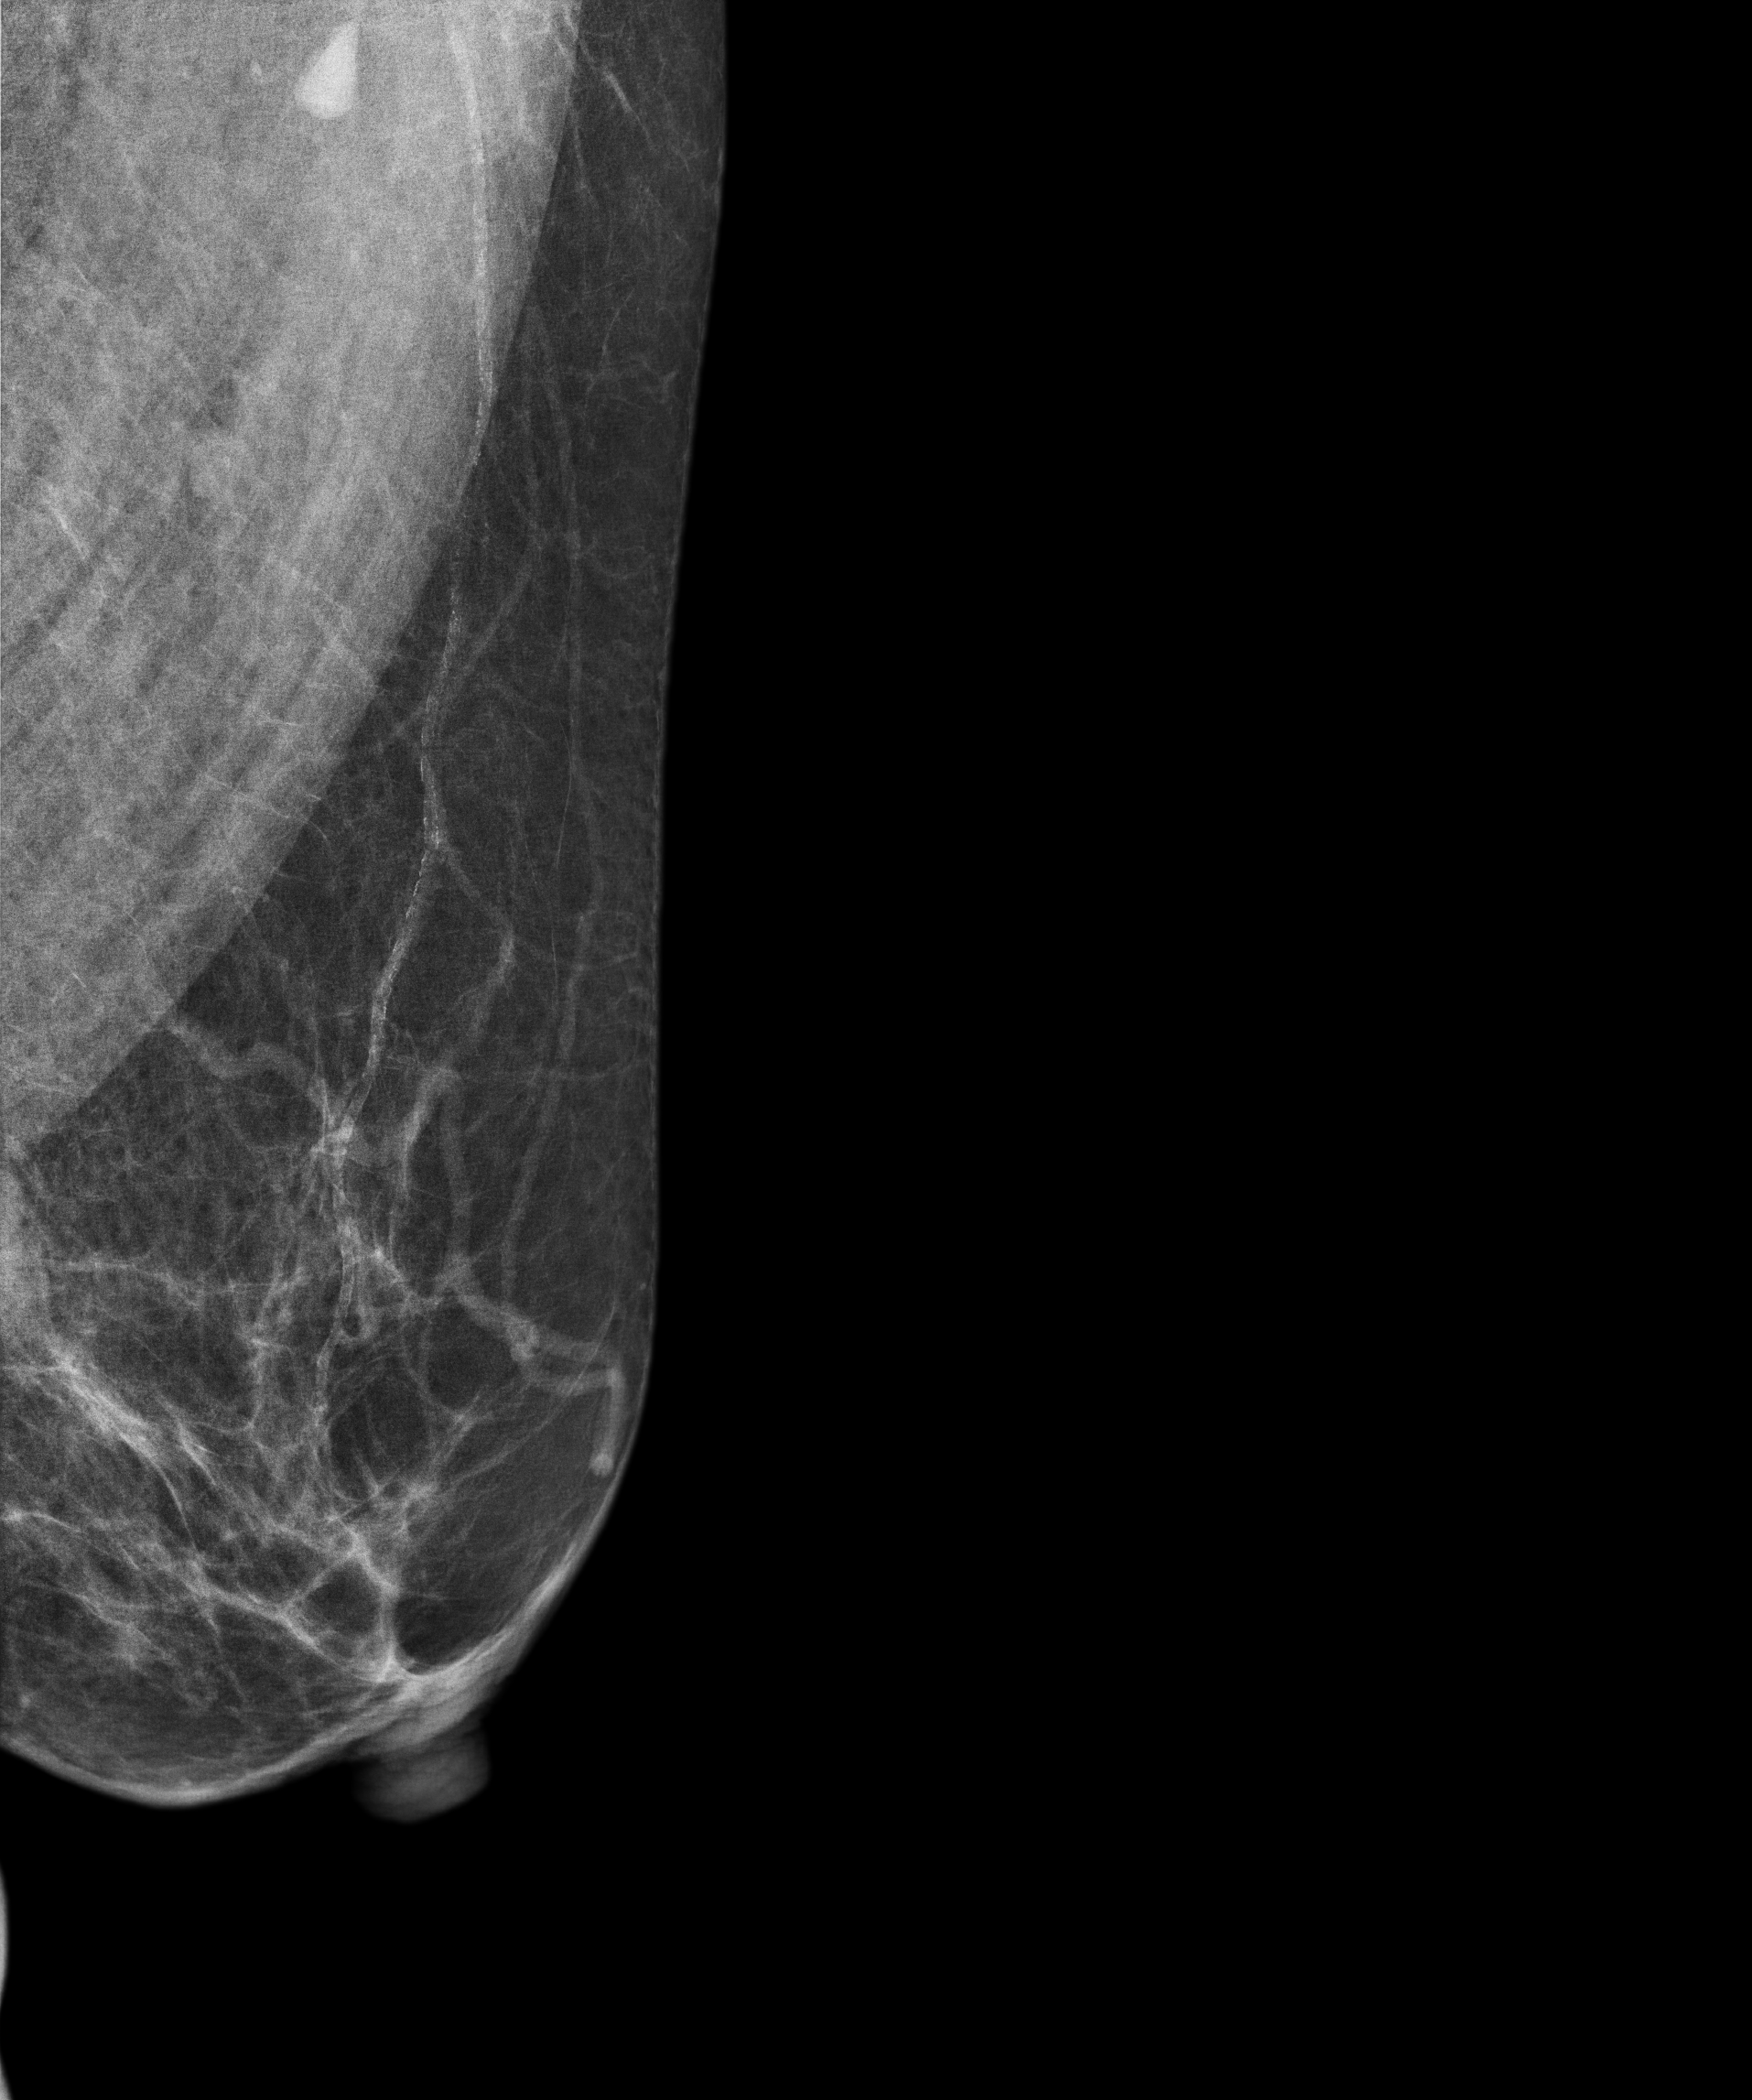
Digital mammography. Left breast, MLO projection. 69-year-old patient.
This breast has a mass, biopsy-confirmed malignant. Molecular subtype: luminal B.